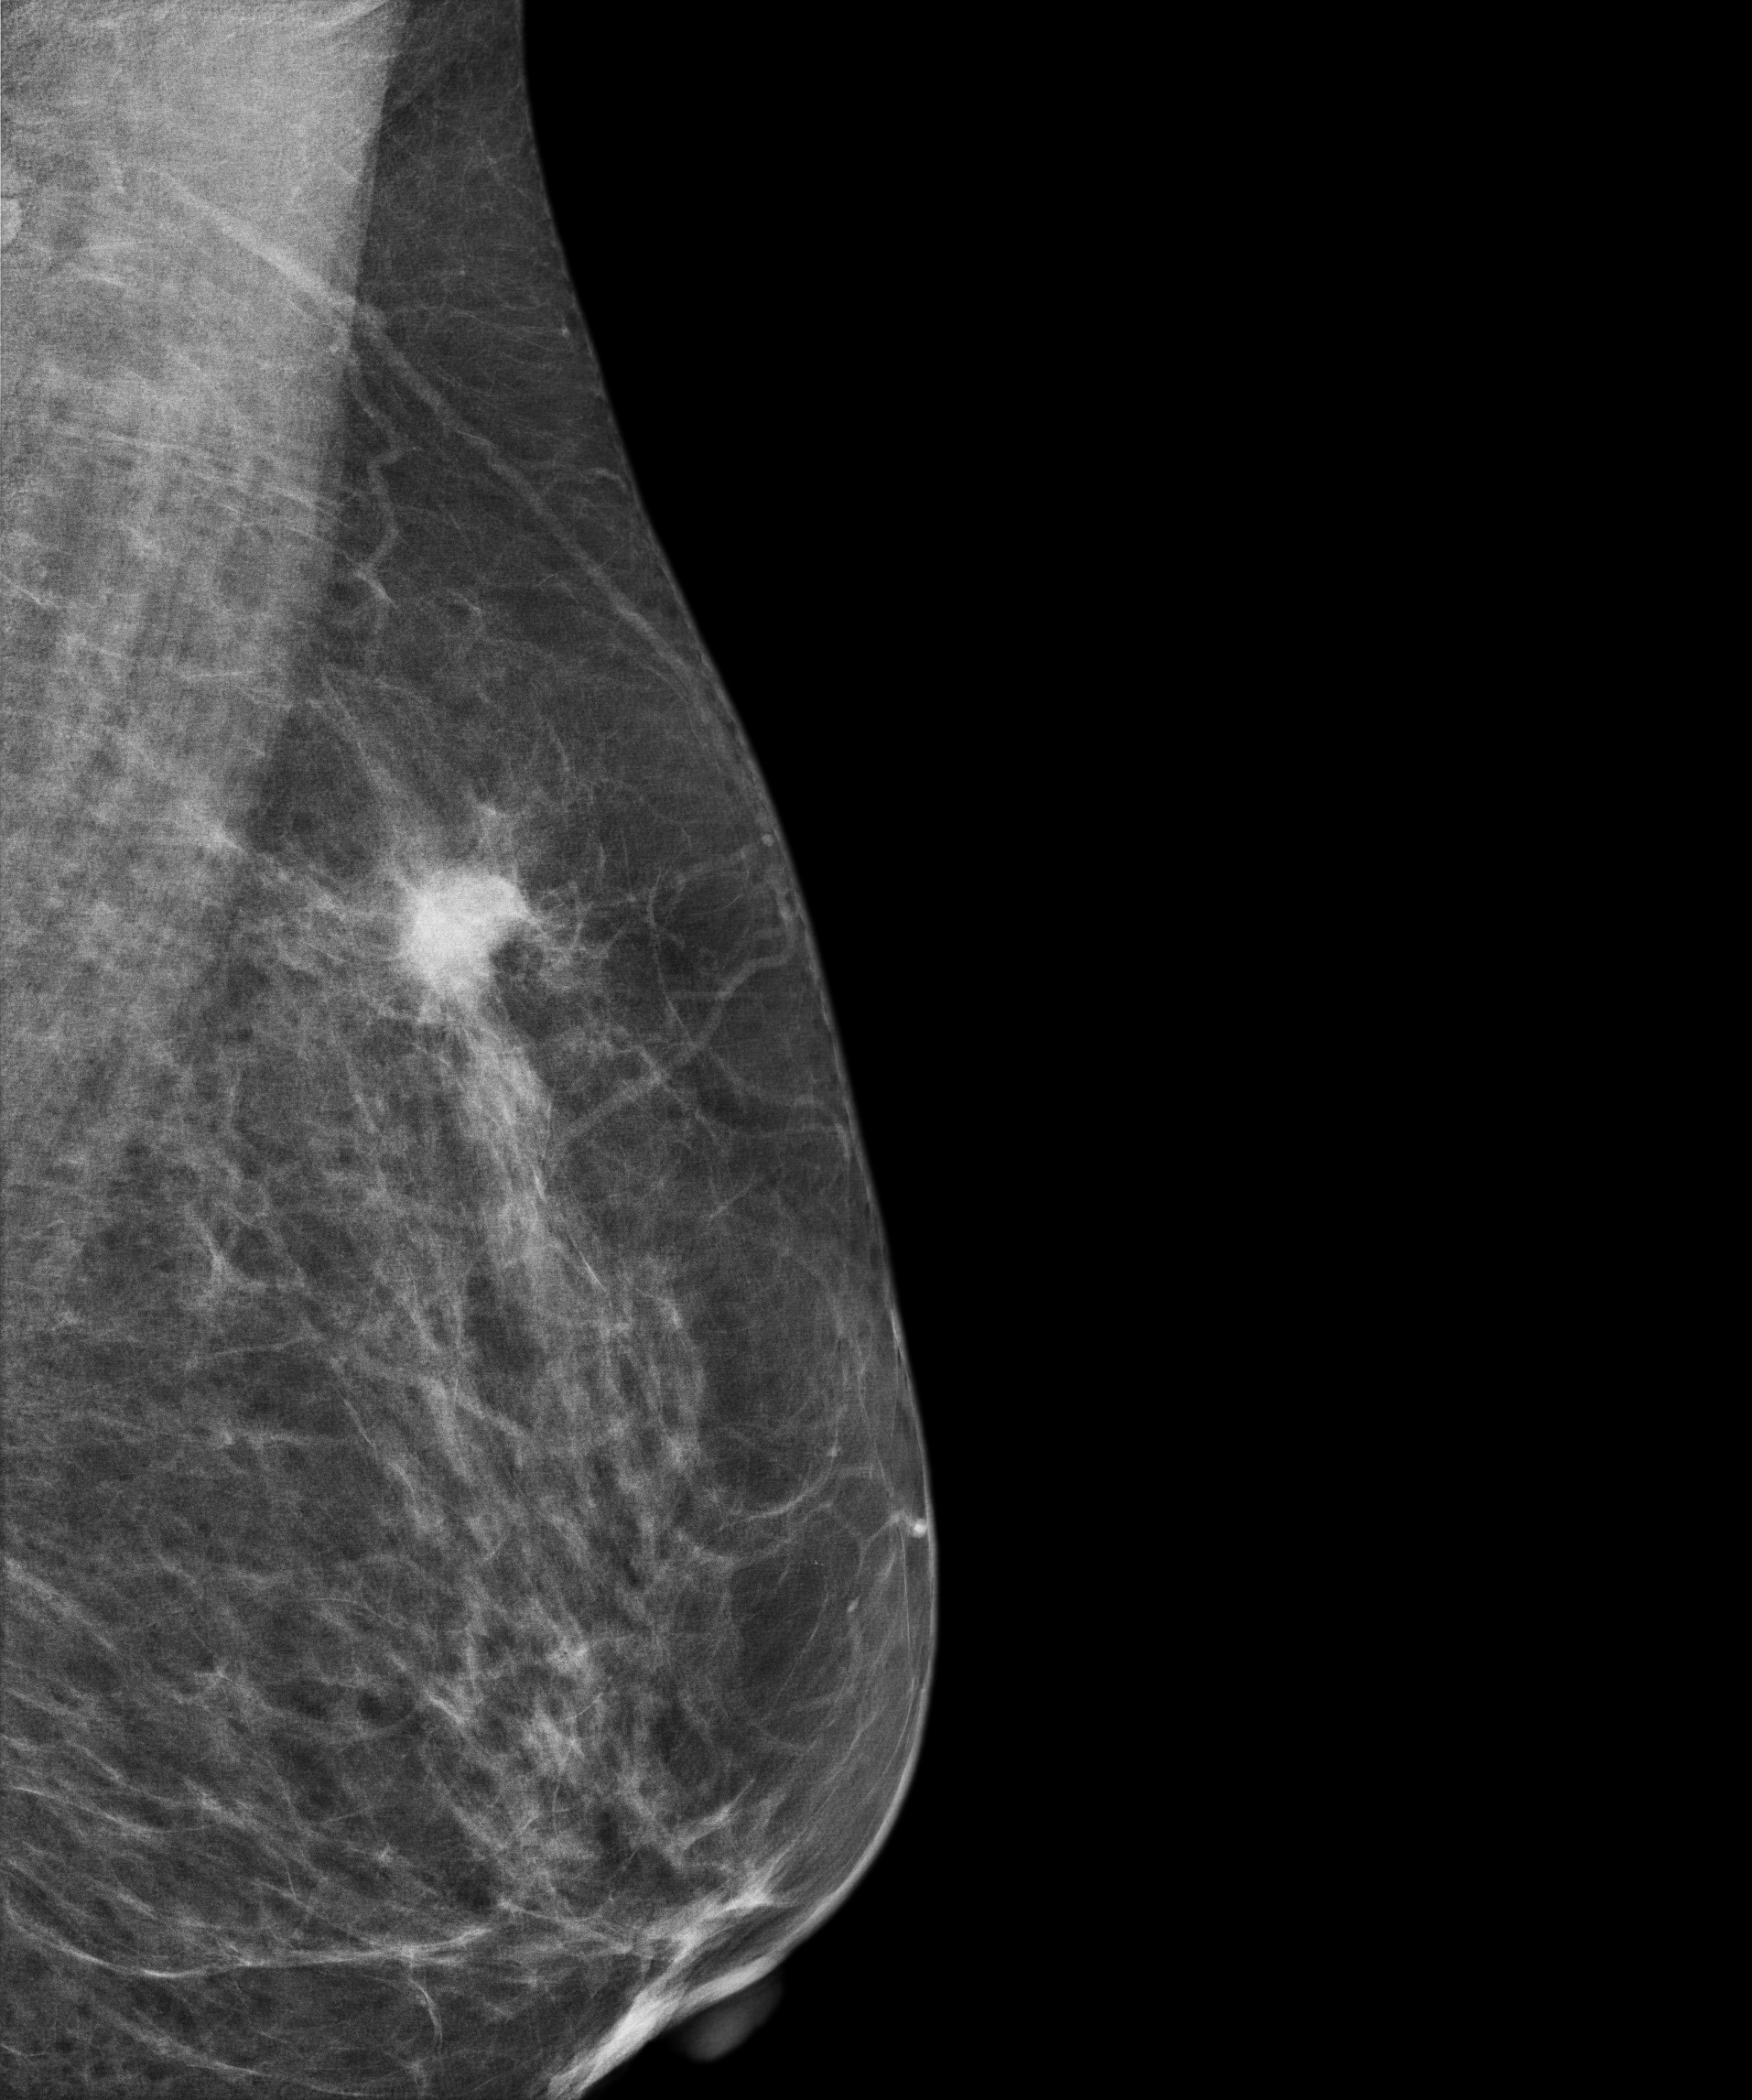
Mammogram — left MLO. 64 y/o patient.
This breast has a mass, biopsy-proven malignant.